Right-breast mammogram, MLO. 35 y/o patient.
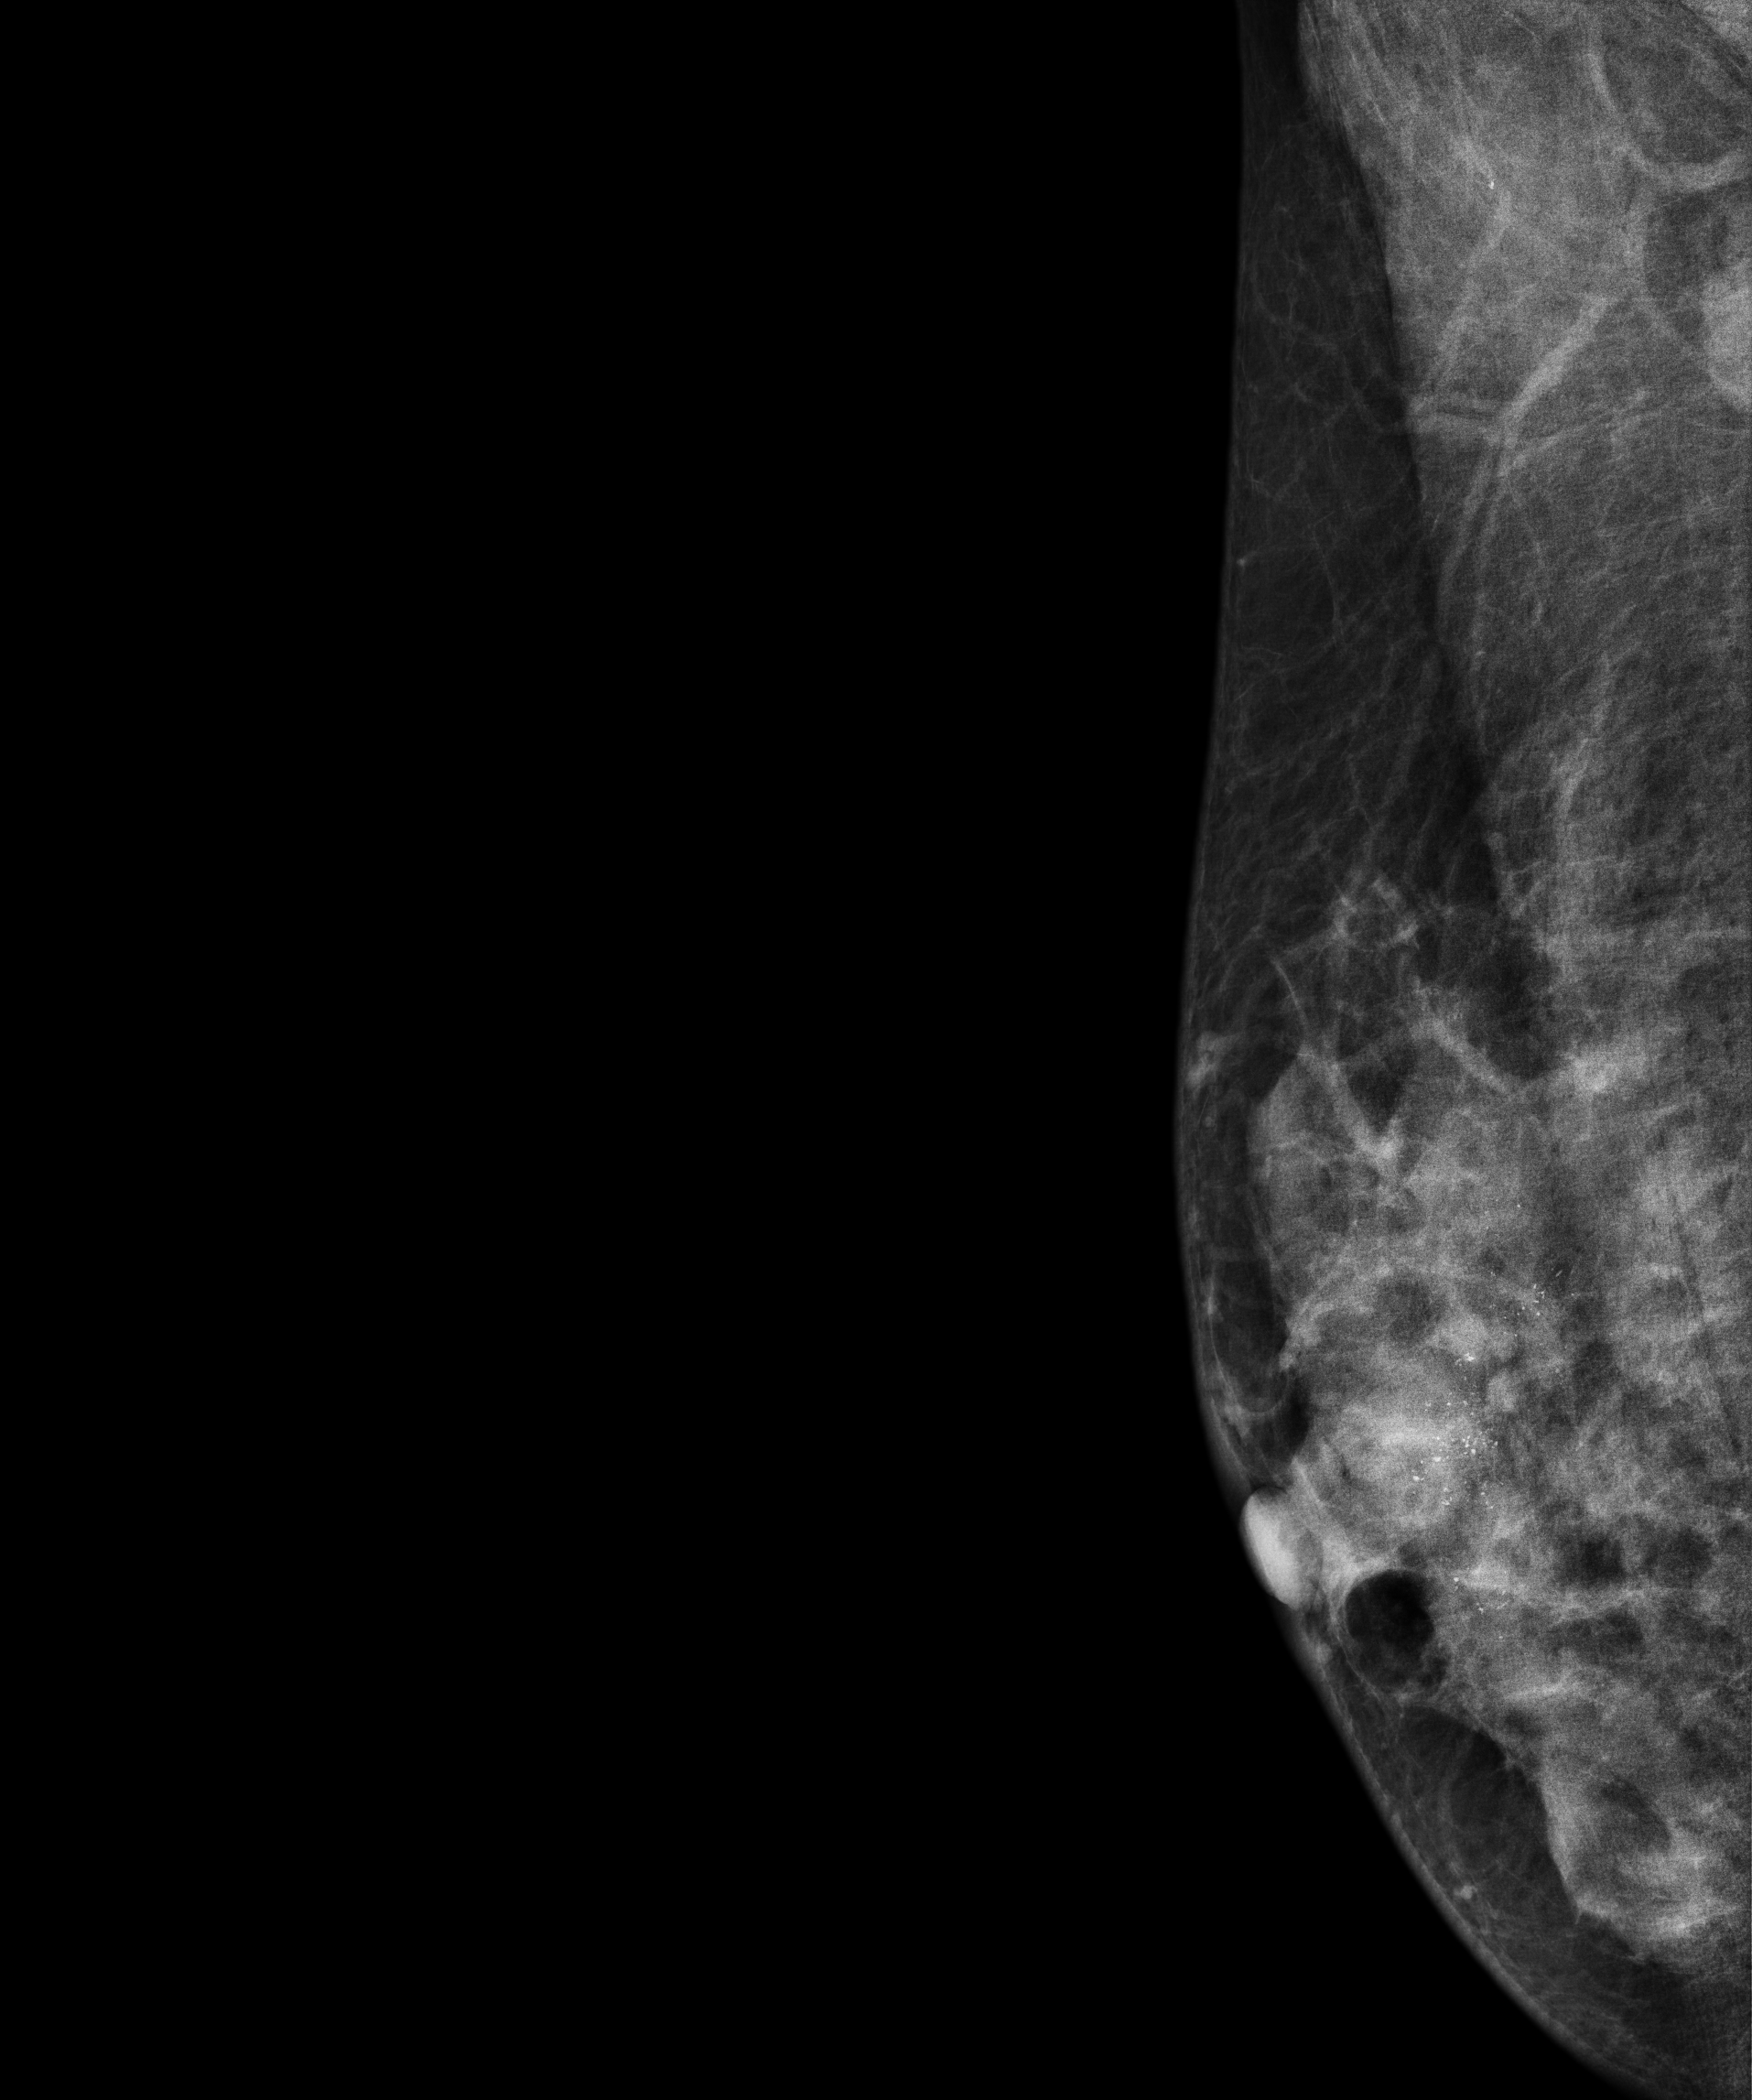
This breast has calcifications, biopsy-confirmed malignant. Molecular subtype: luminal B.